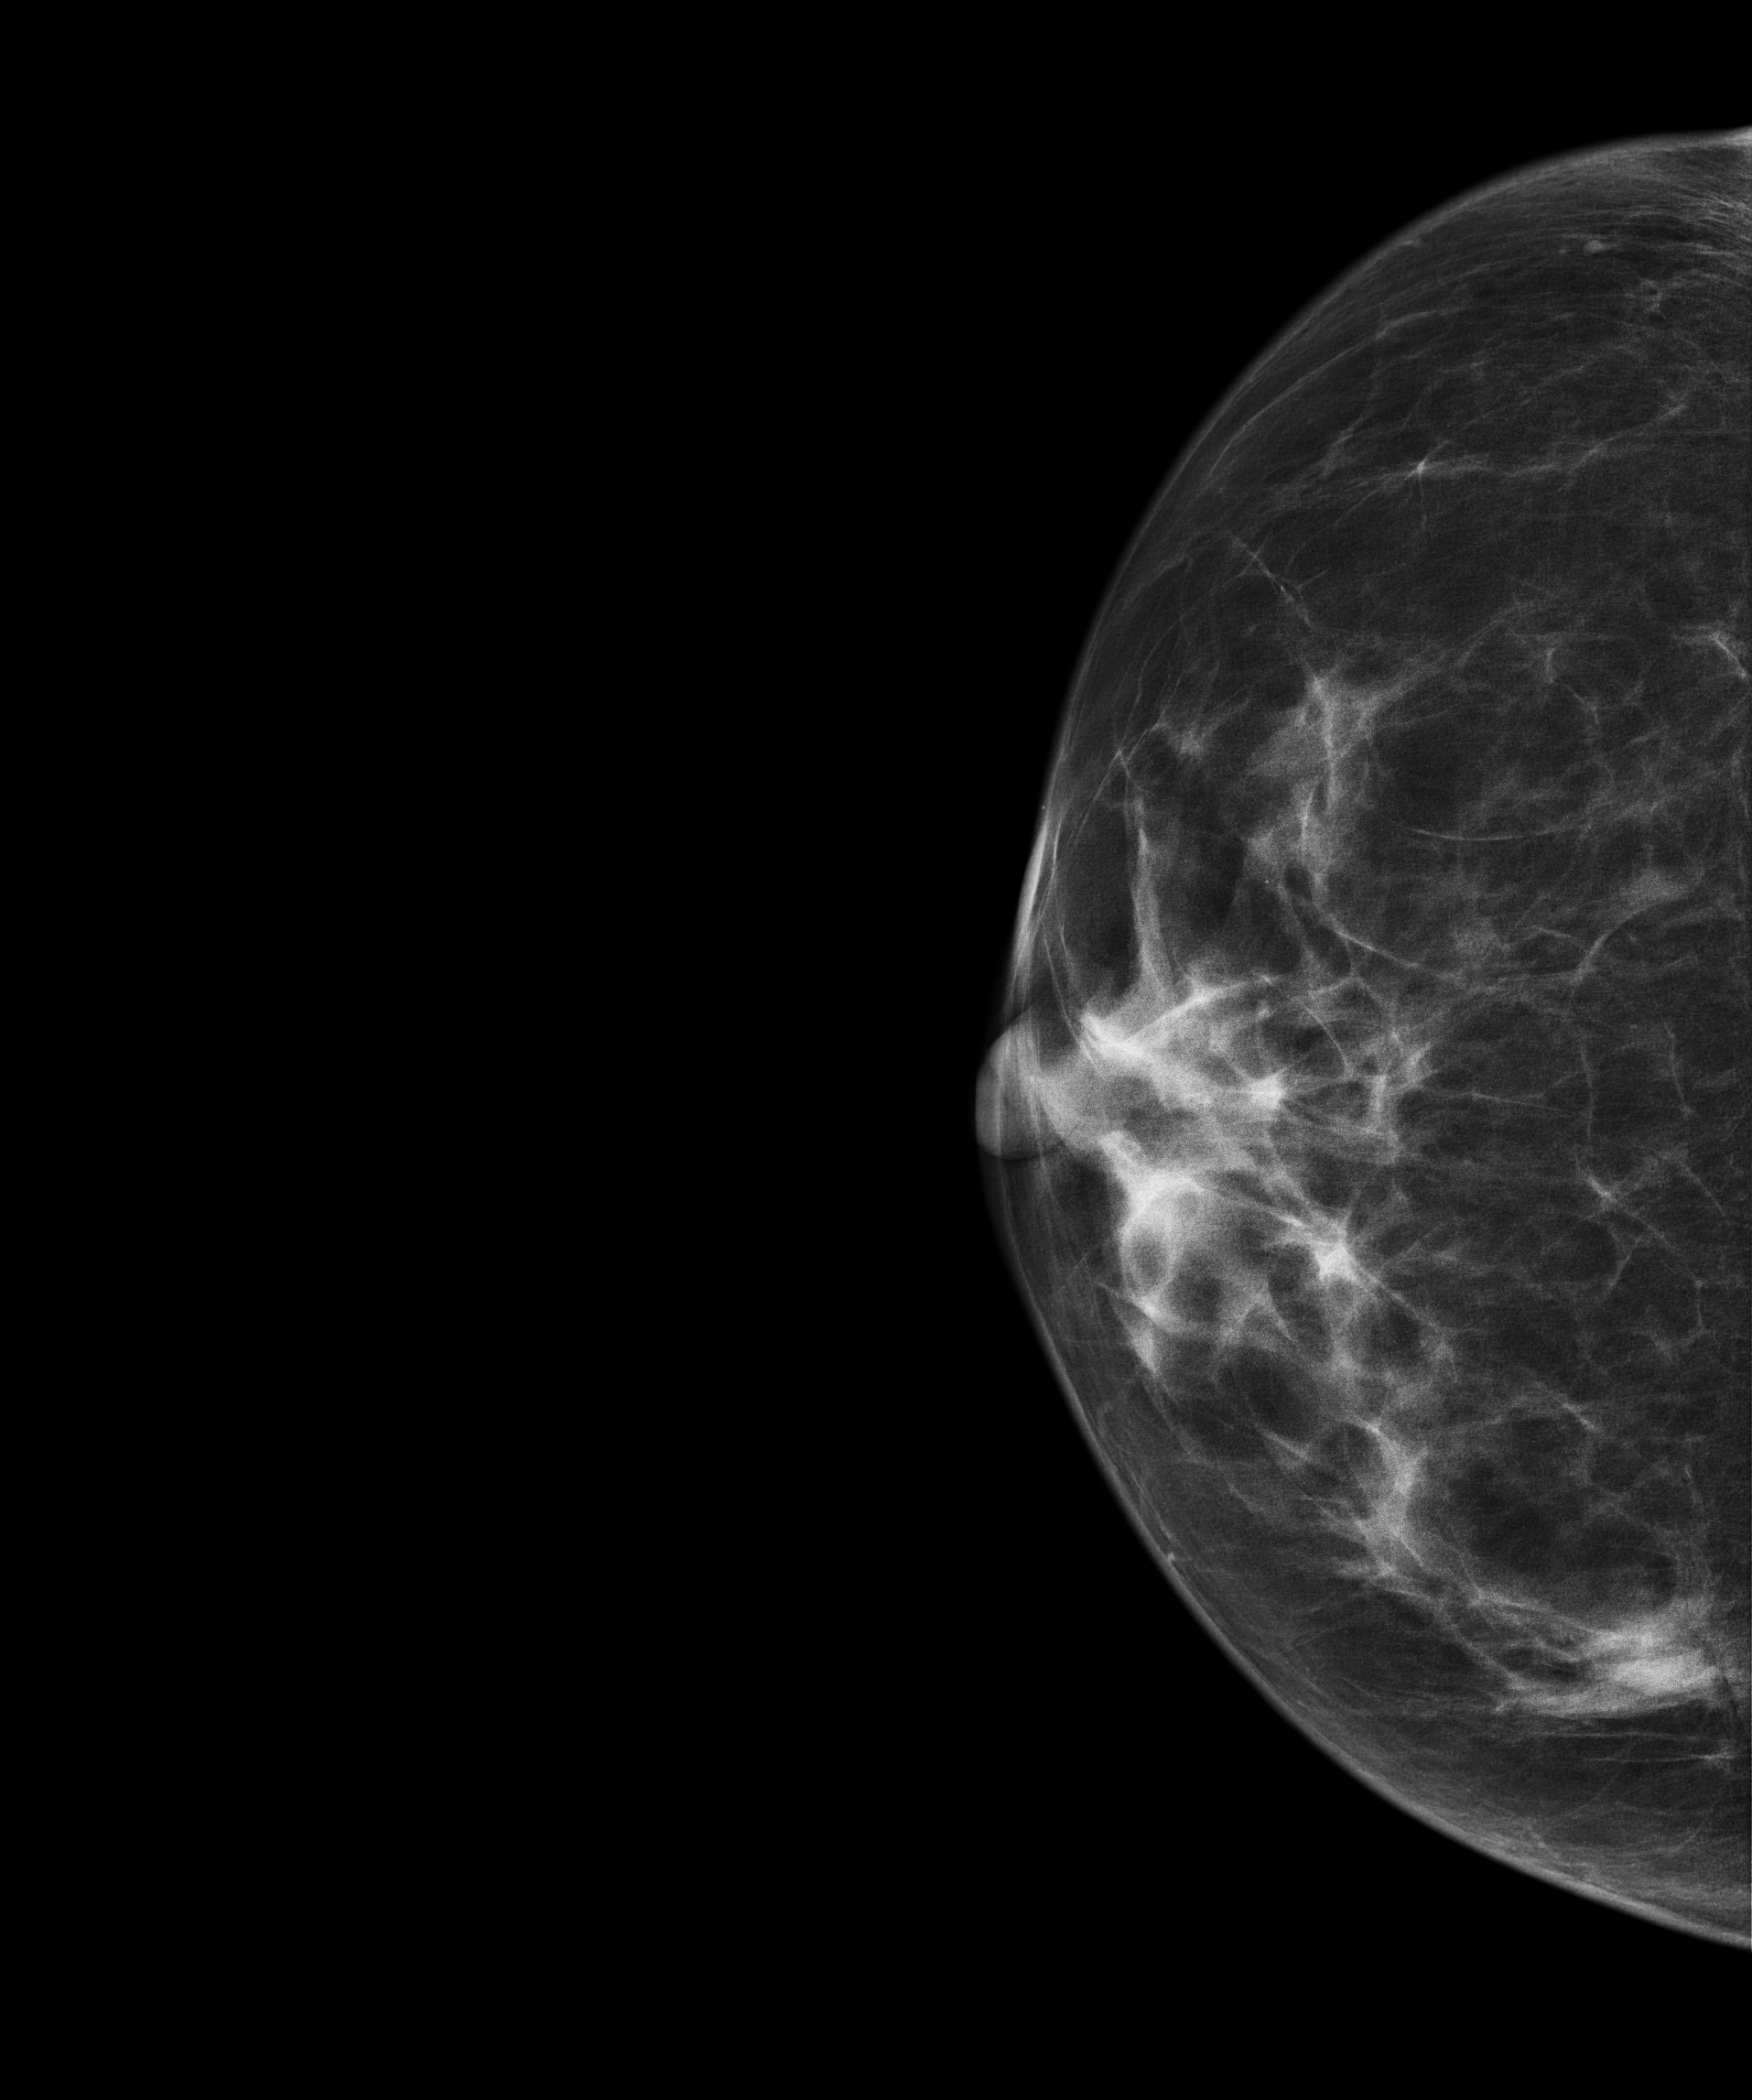
Cranio-caudal mammogram of the right breast. 60 y/o patient.
This breast has a mass and calcifications, biopsy-proven malignant. Molecular subtype: luminal B.